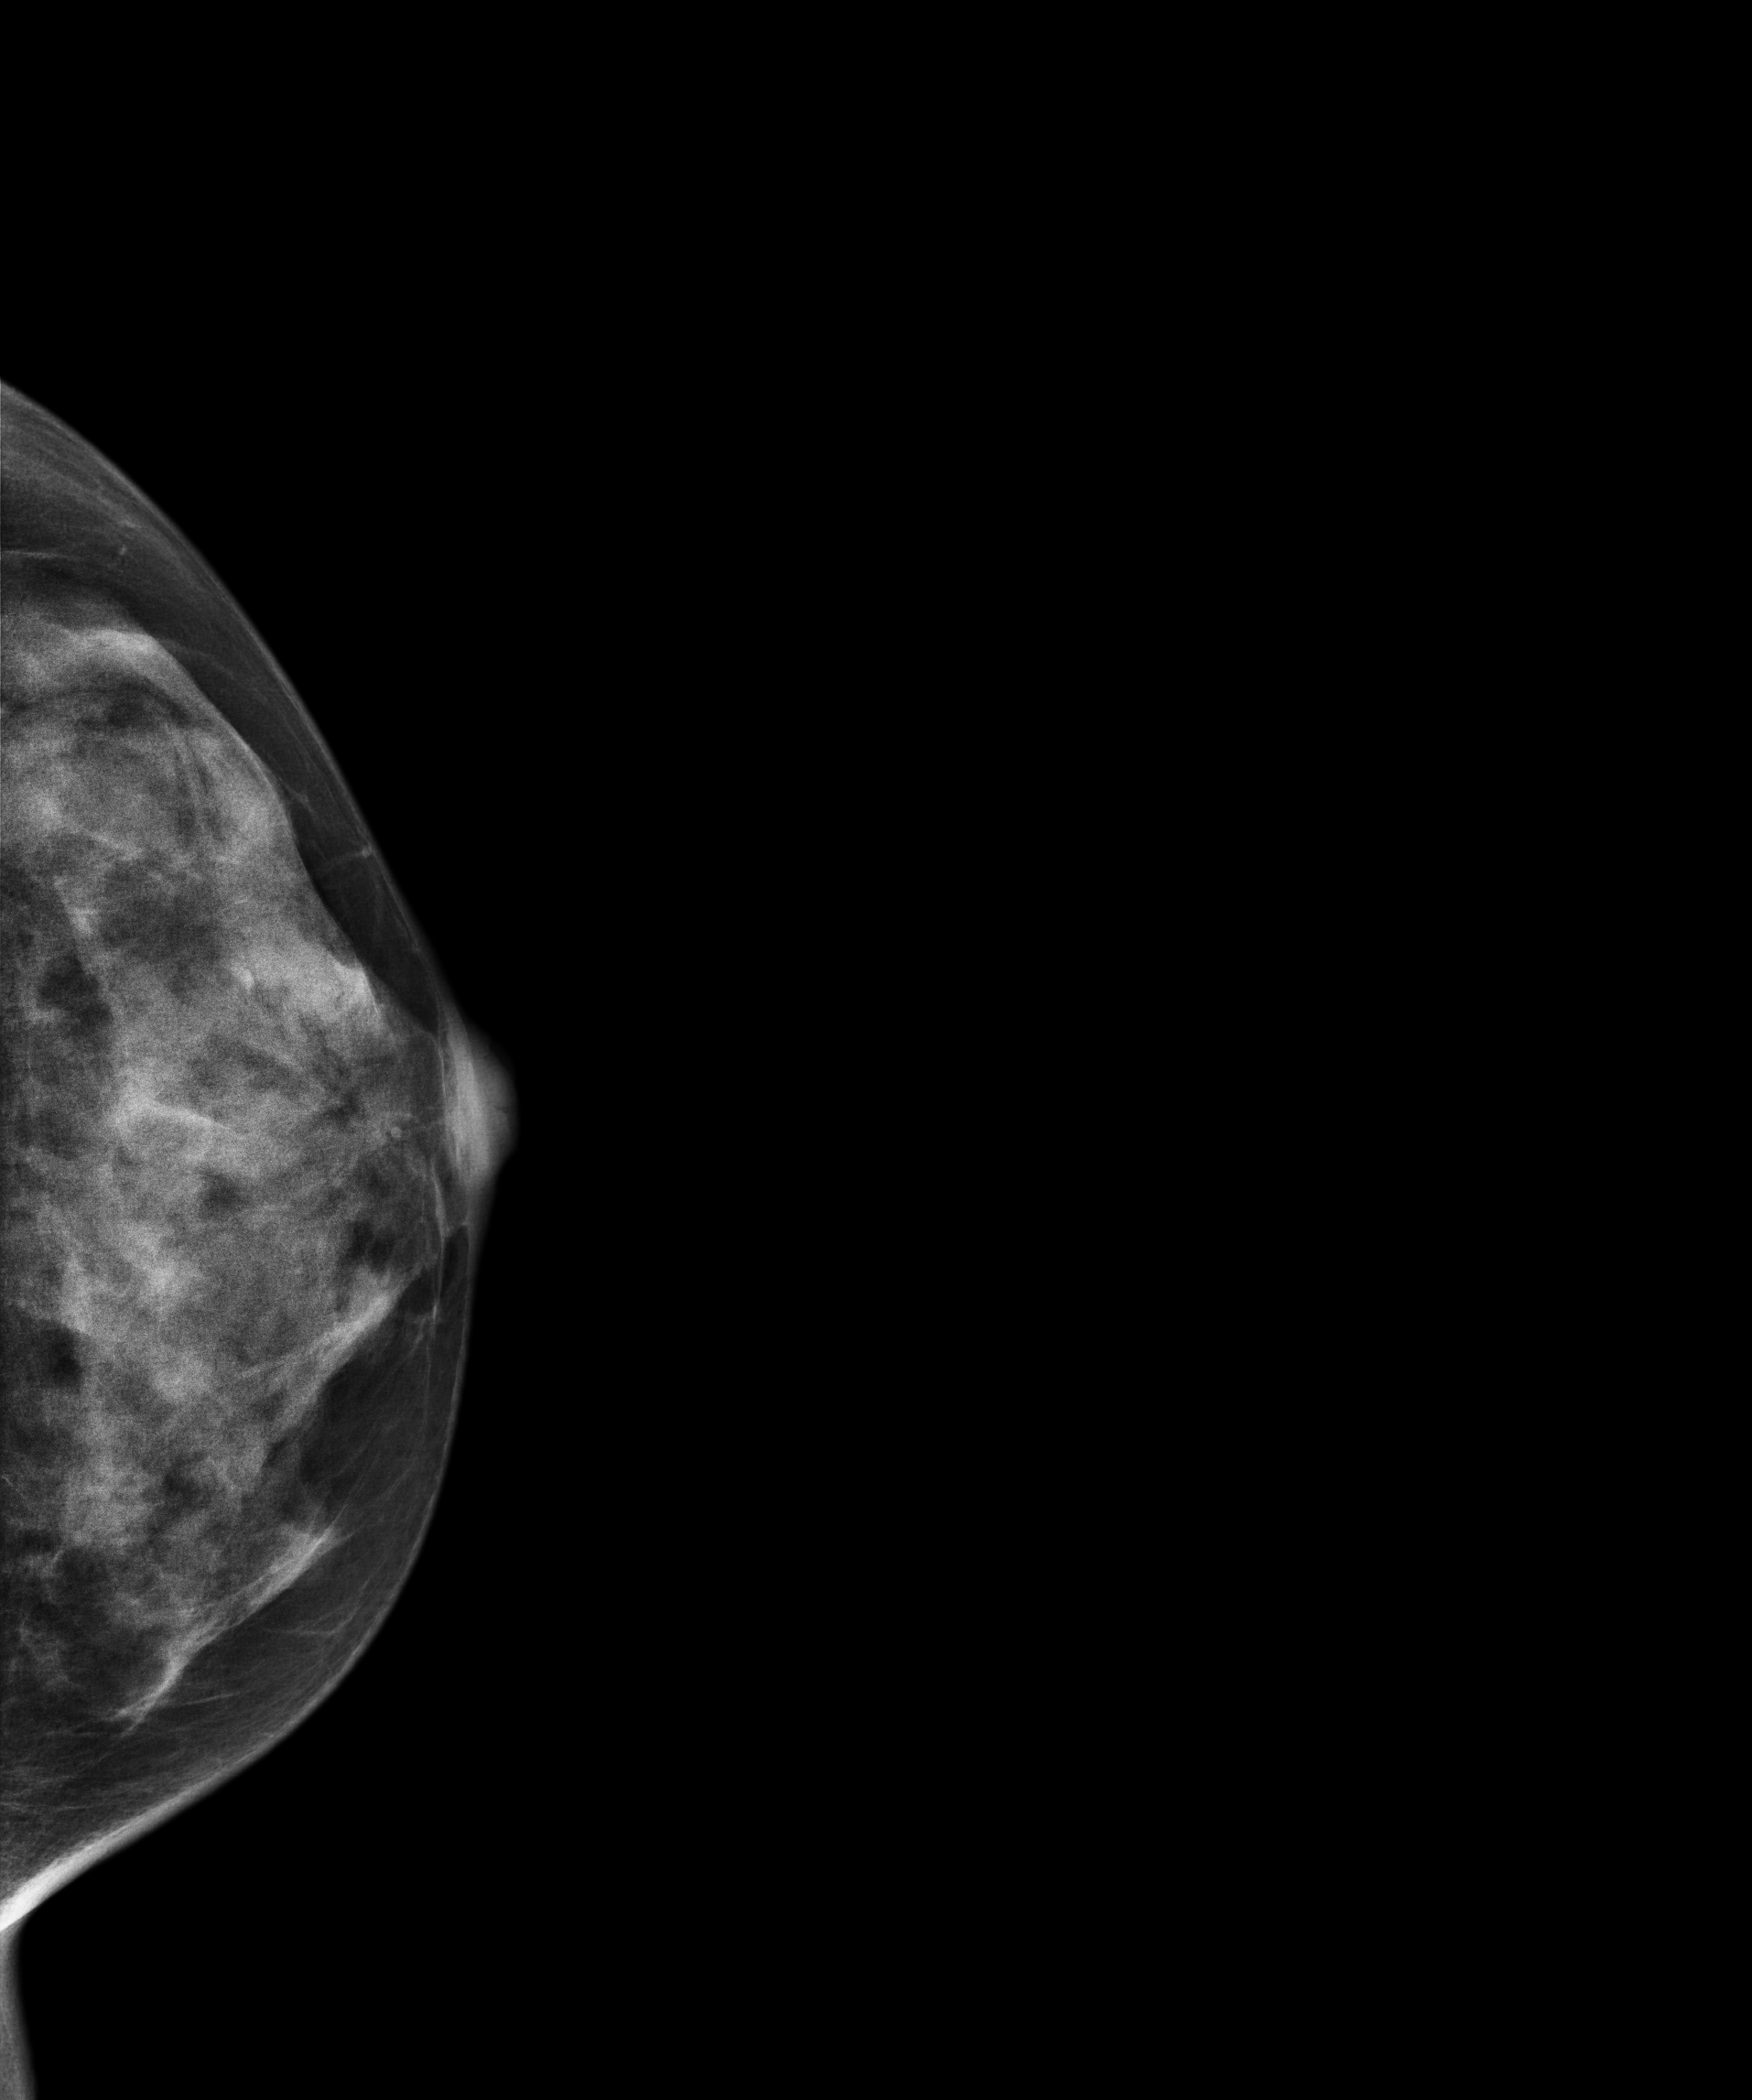
Mammogram, left breast, cranio-caudal view. 46 y/o patient.
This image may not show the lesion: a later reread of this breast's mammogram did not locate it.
This breast has a mass, biopsy-confirmed benign.